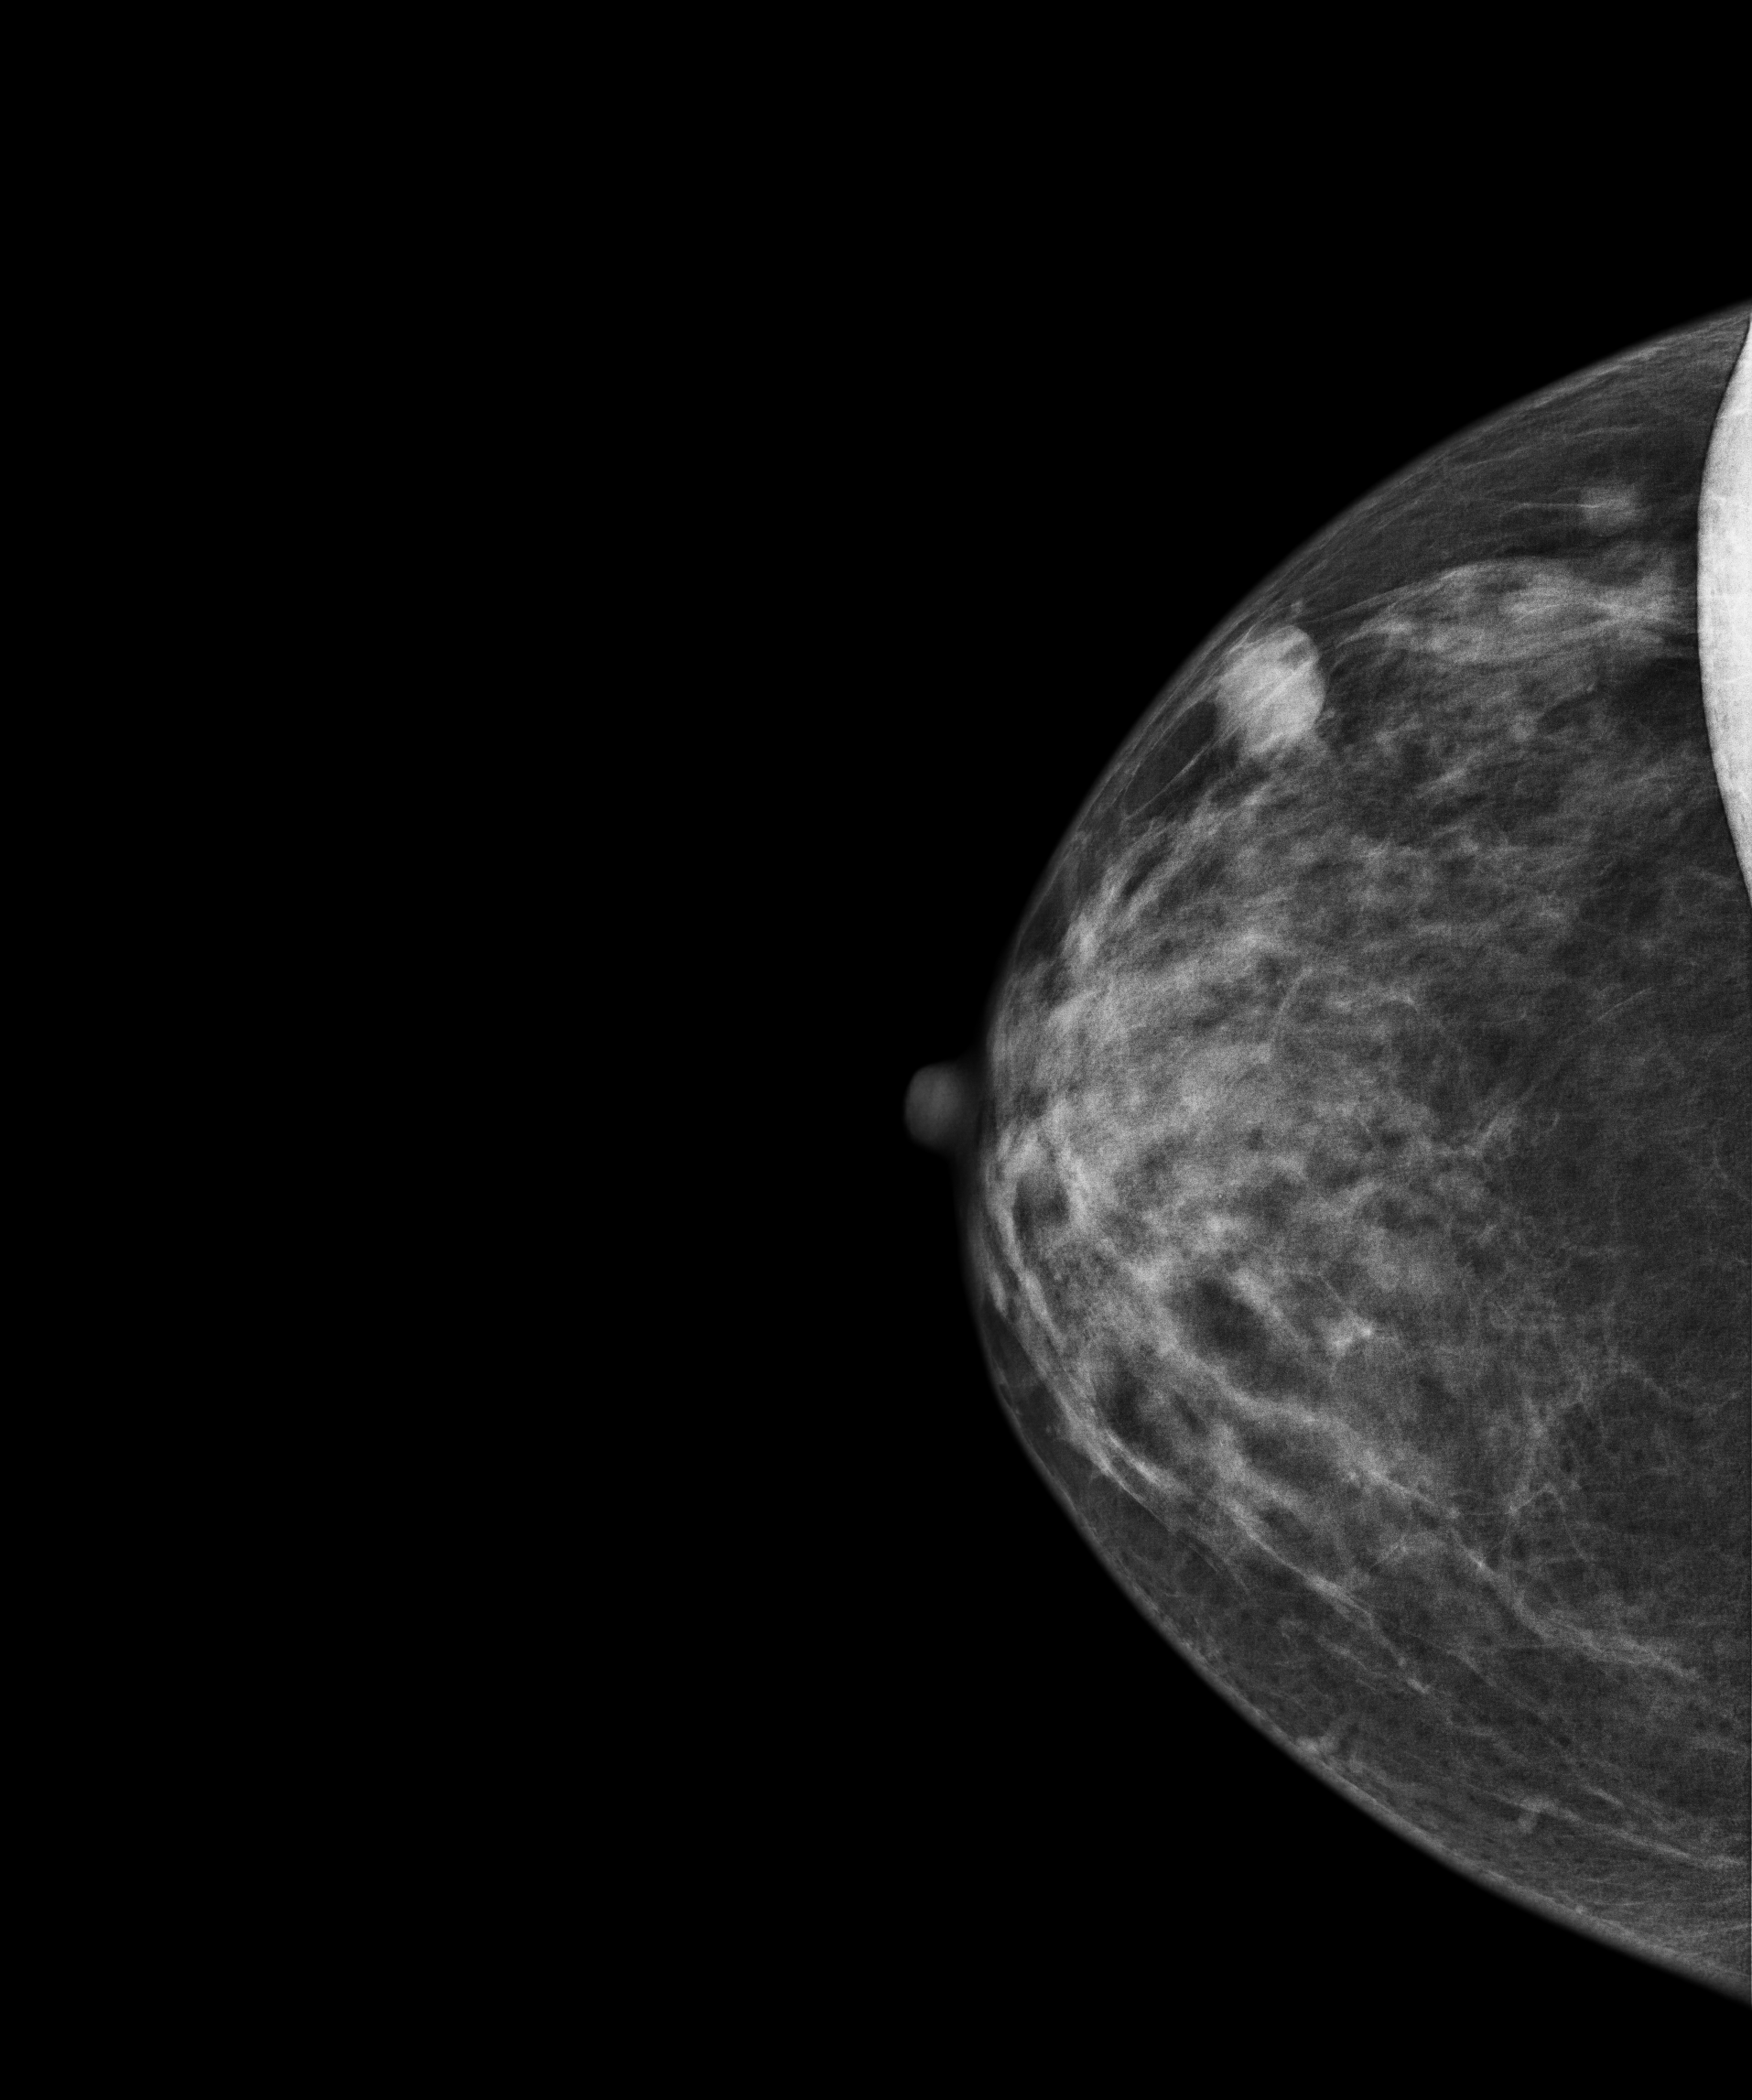
Cranio-caudal mammogram of the right breast. 44-year-old patient.
This breast has a mass, histologically confirmed benign.